Mammogram, left breast, CC view. Patient age 70.
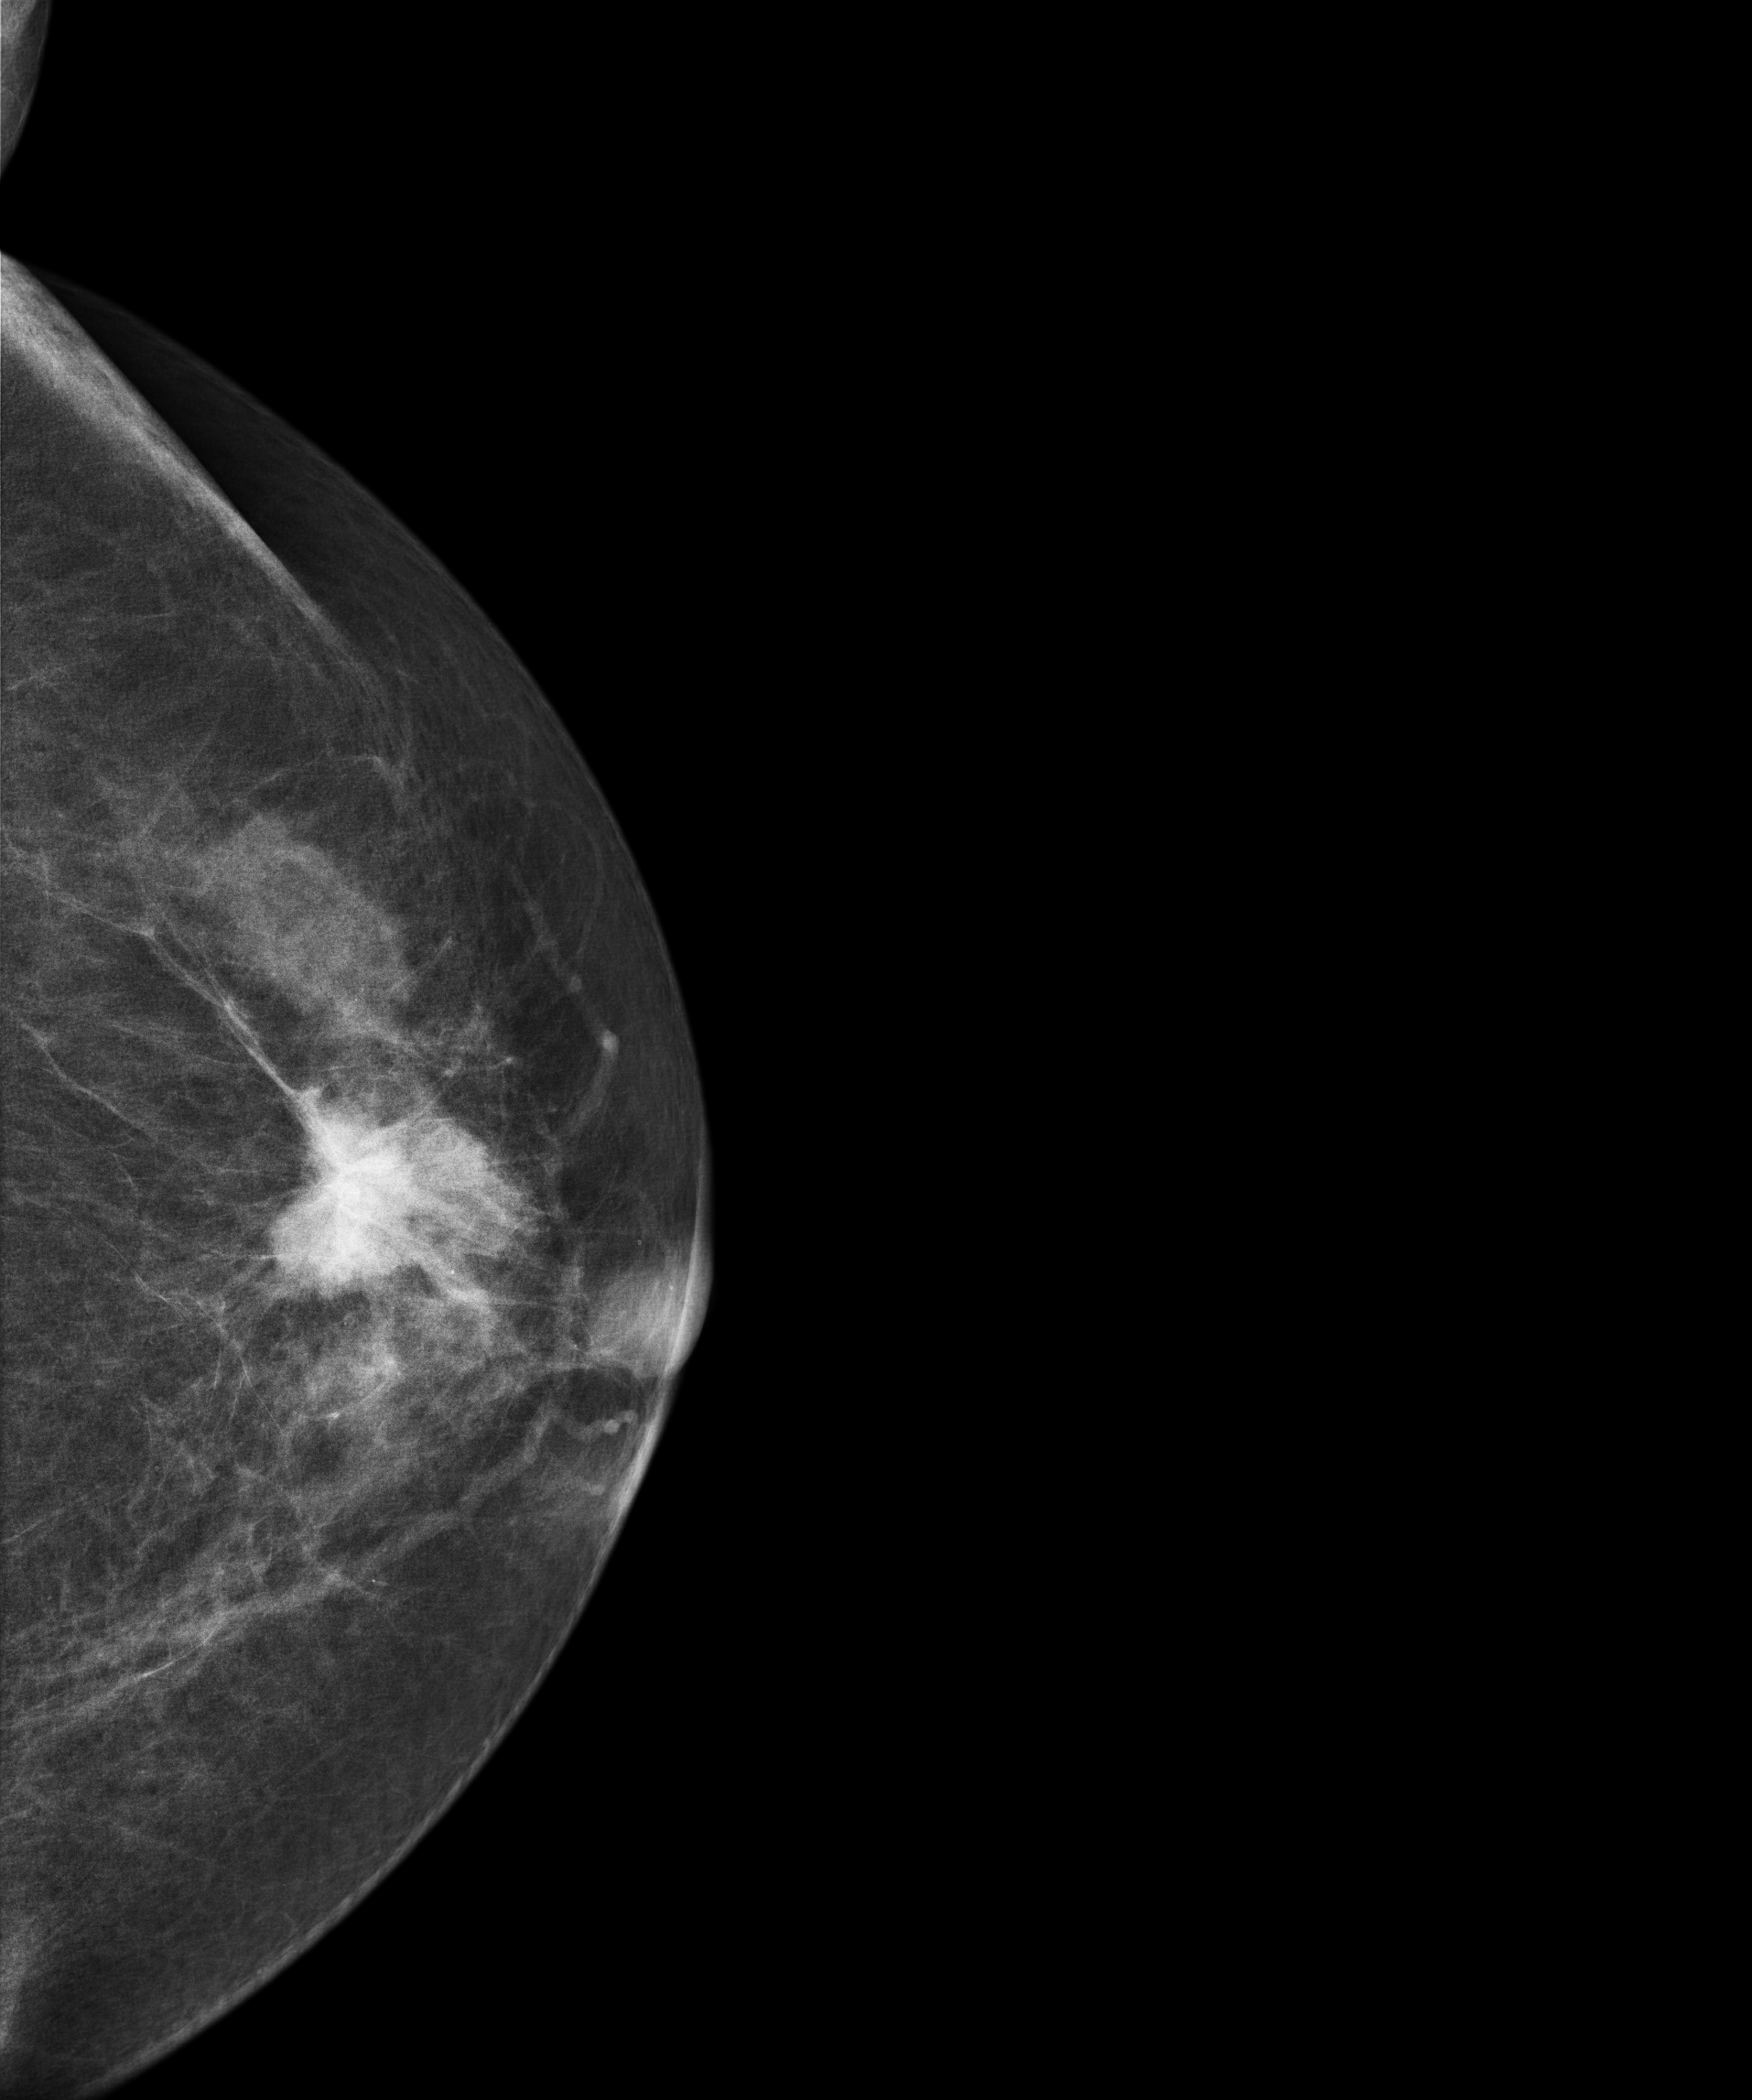
This breast has a mass, pathology-confirmed malignant.